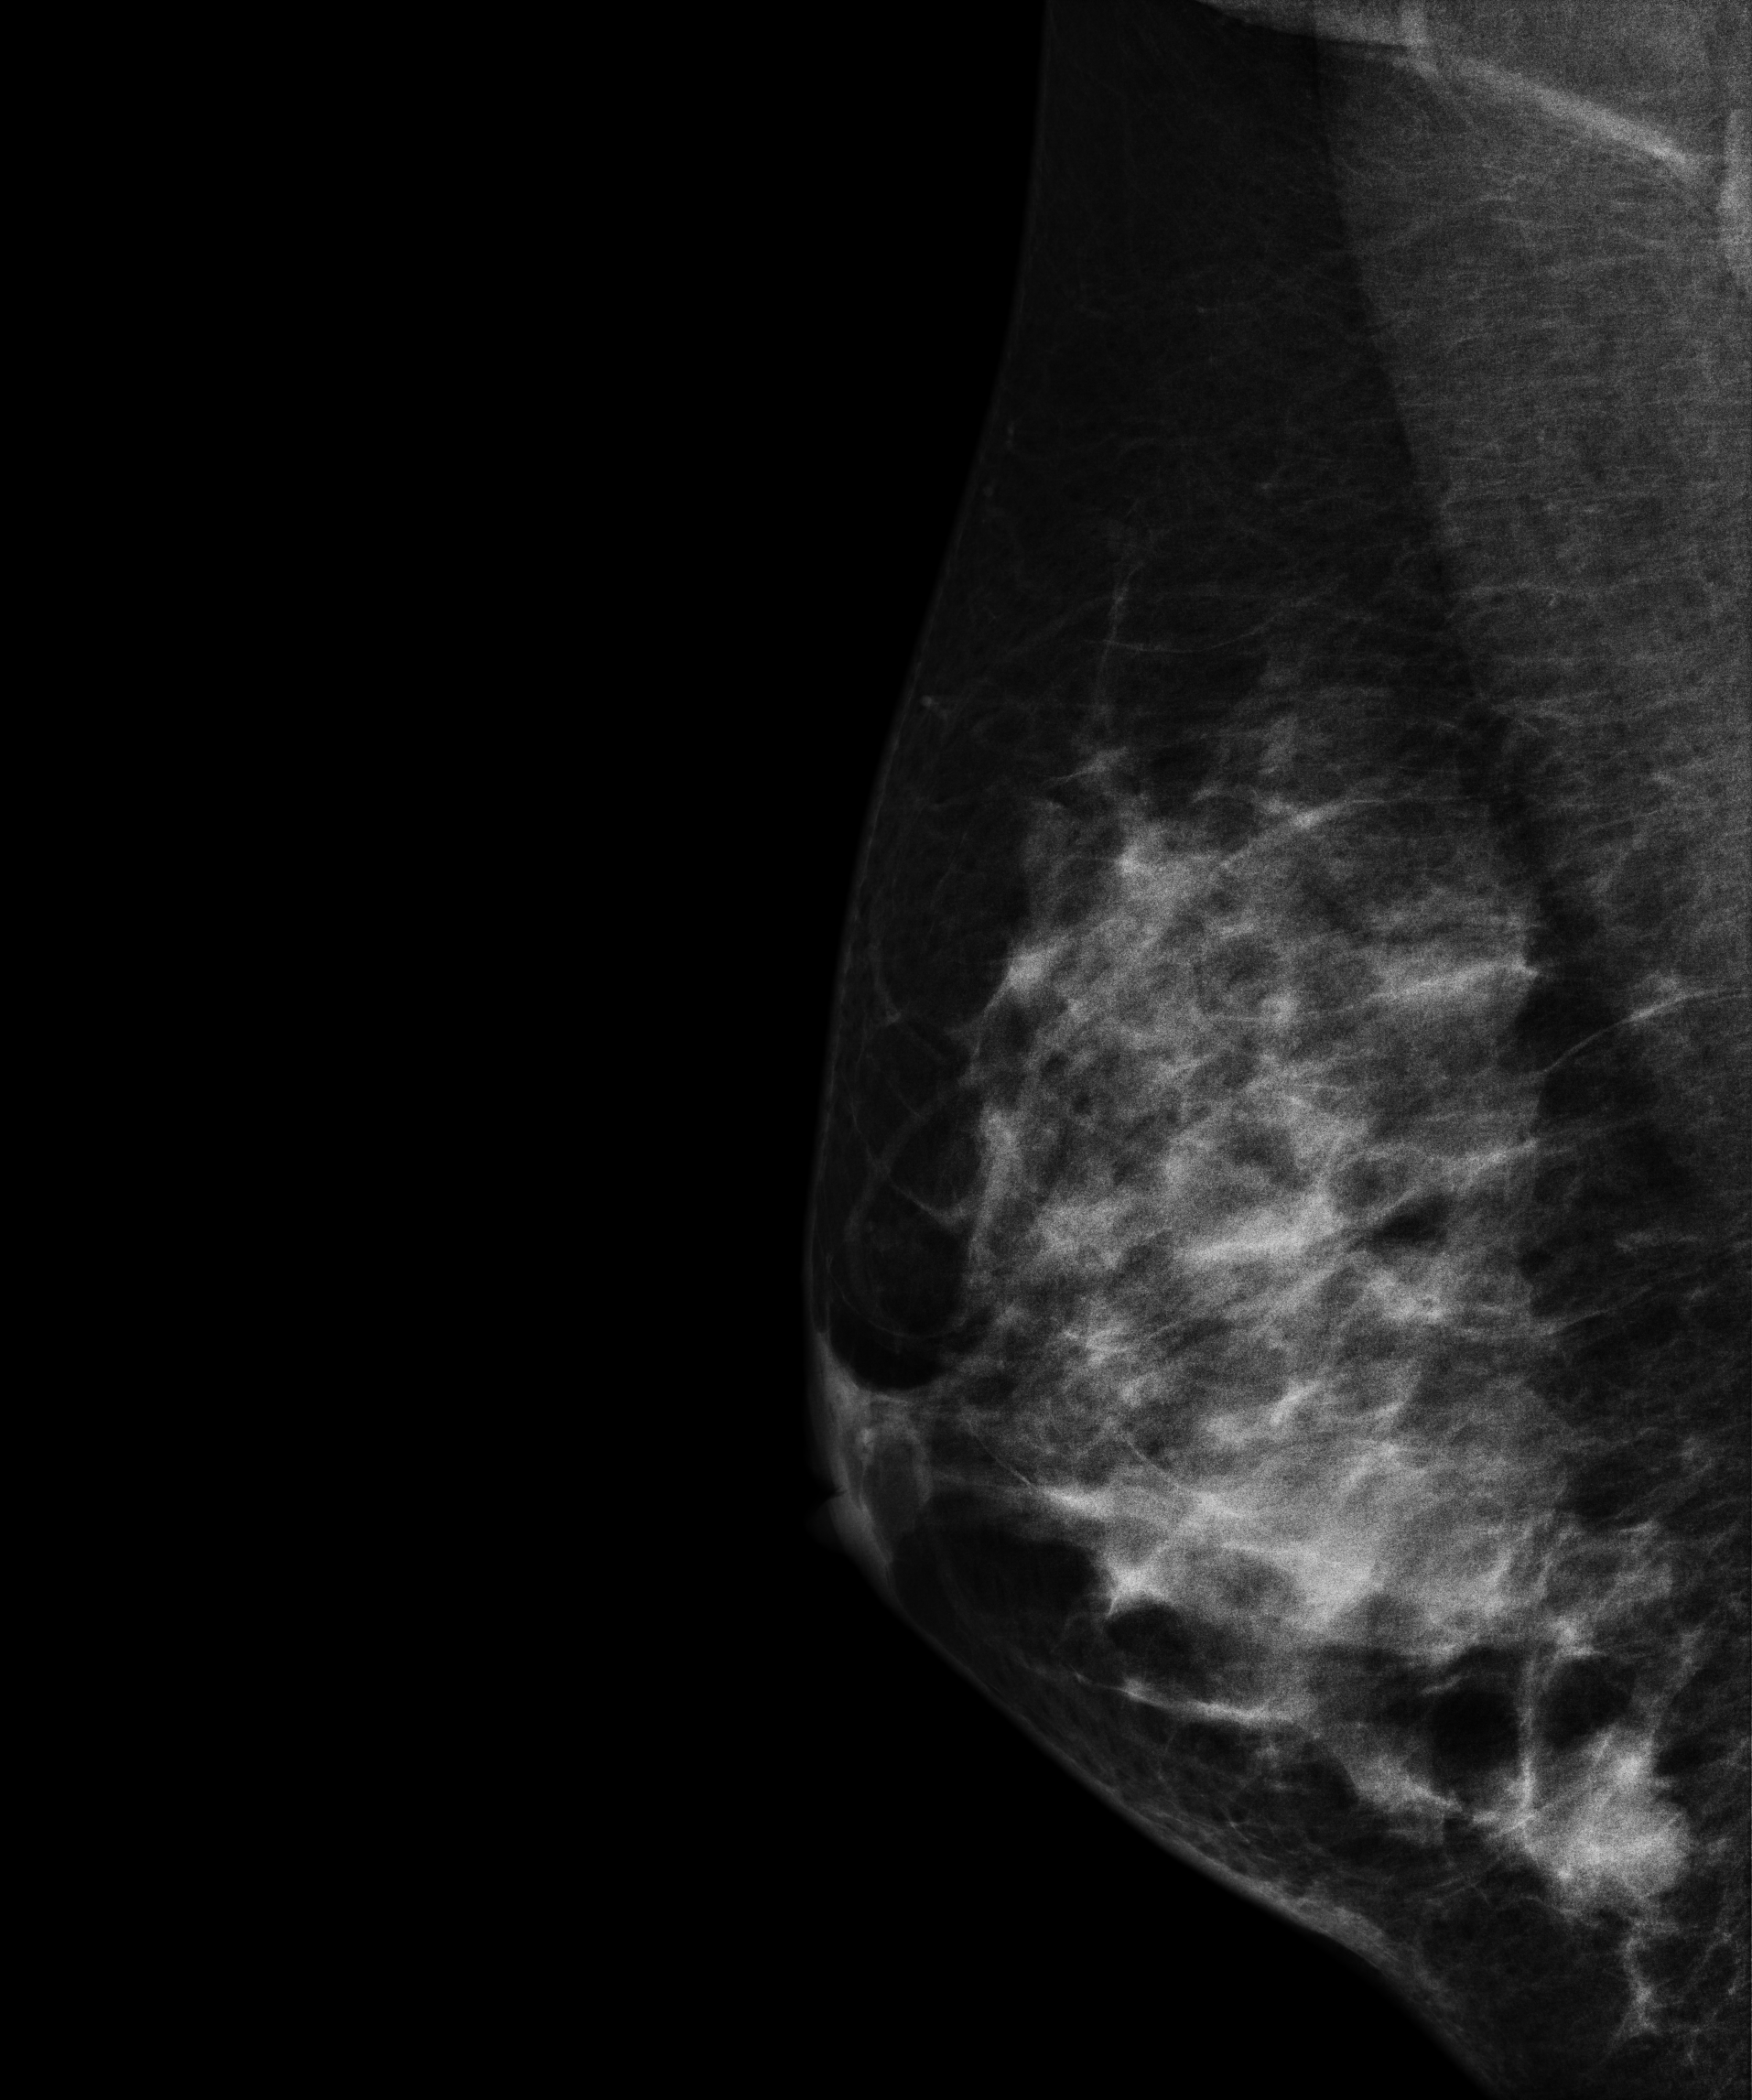
Digital mammography. Right breast, medio-lateral oblique projection. 48-year-old patient.
This breast has a mass, biopsy-proven malignant. Molecular subtype: HER2-enriched.